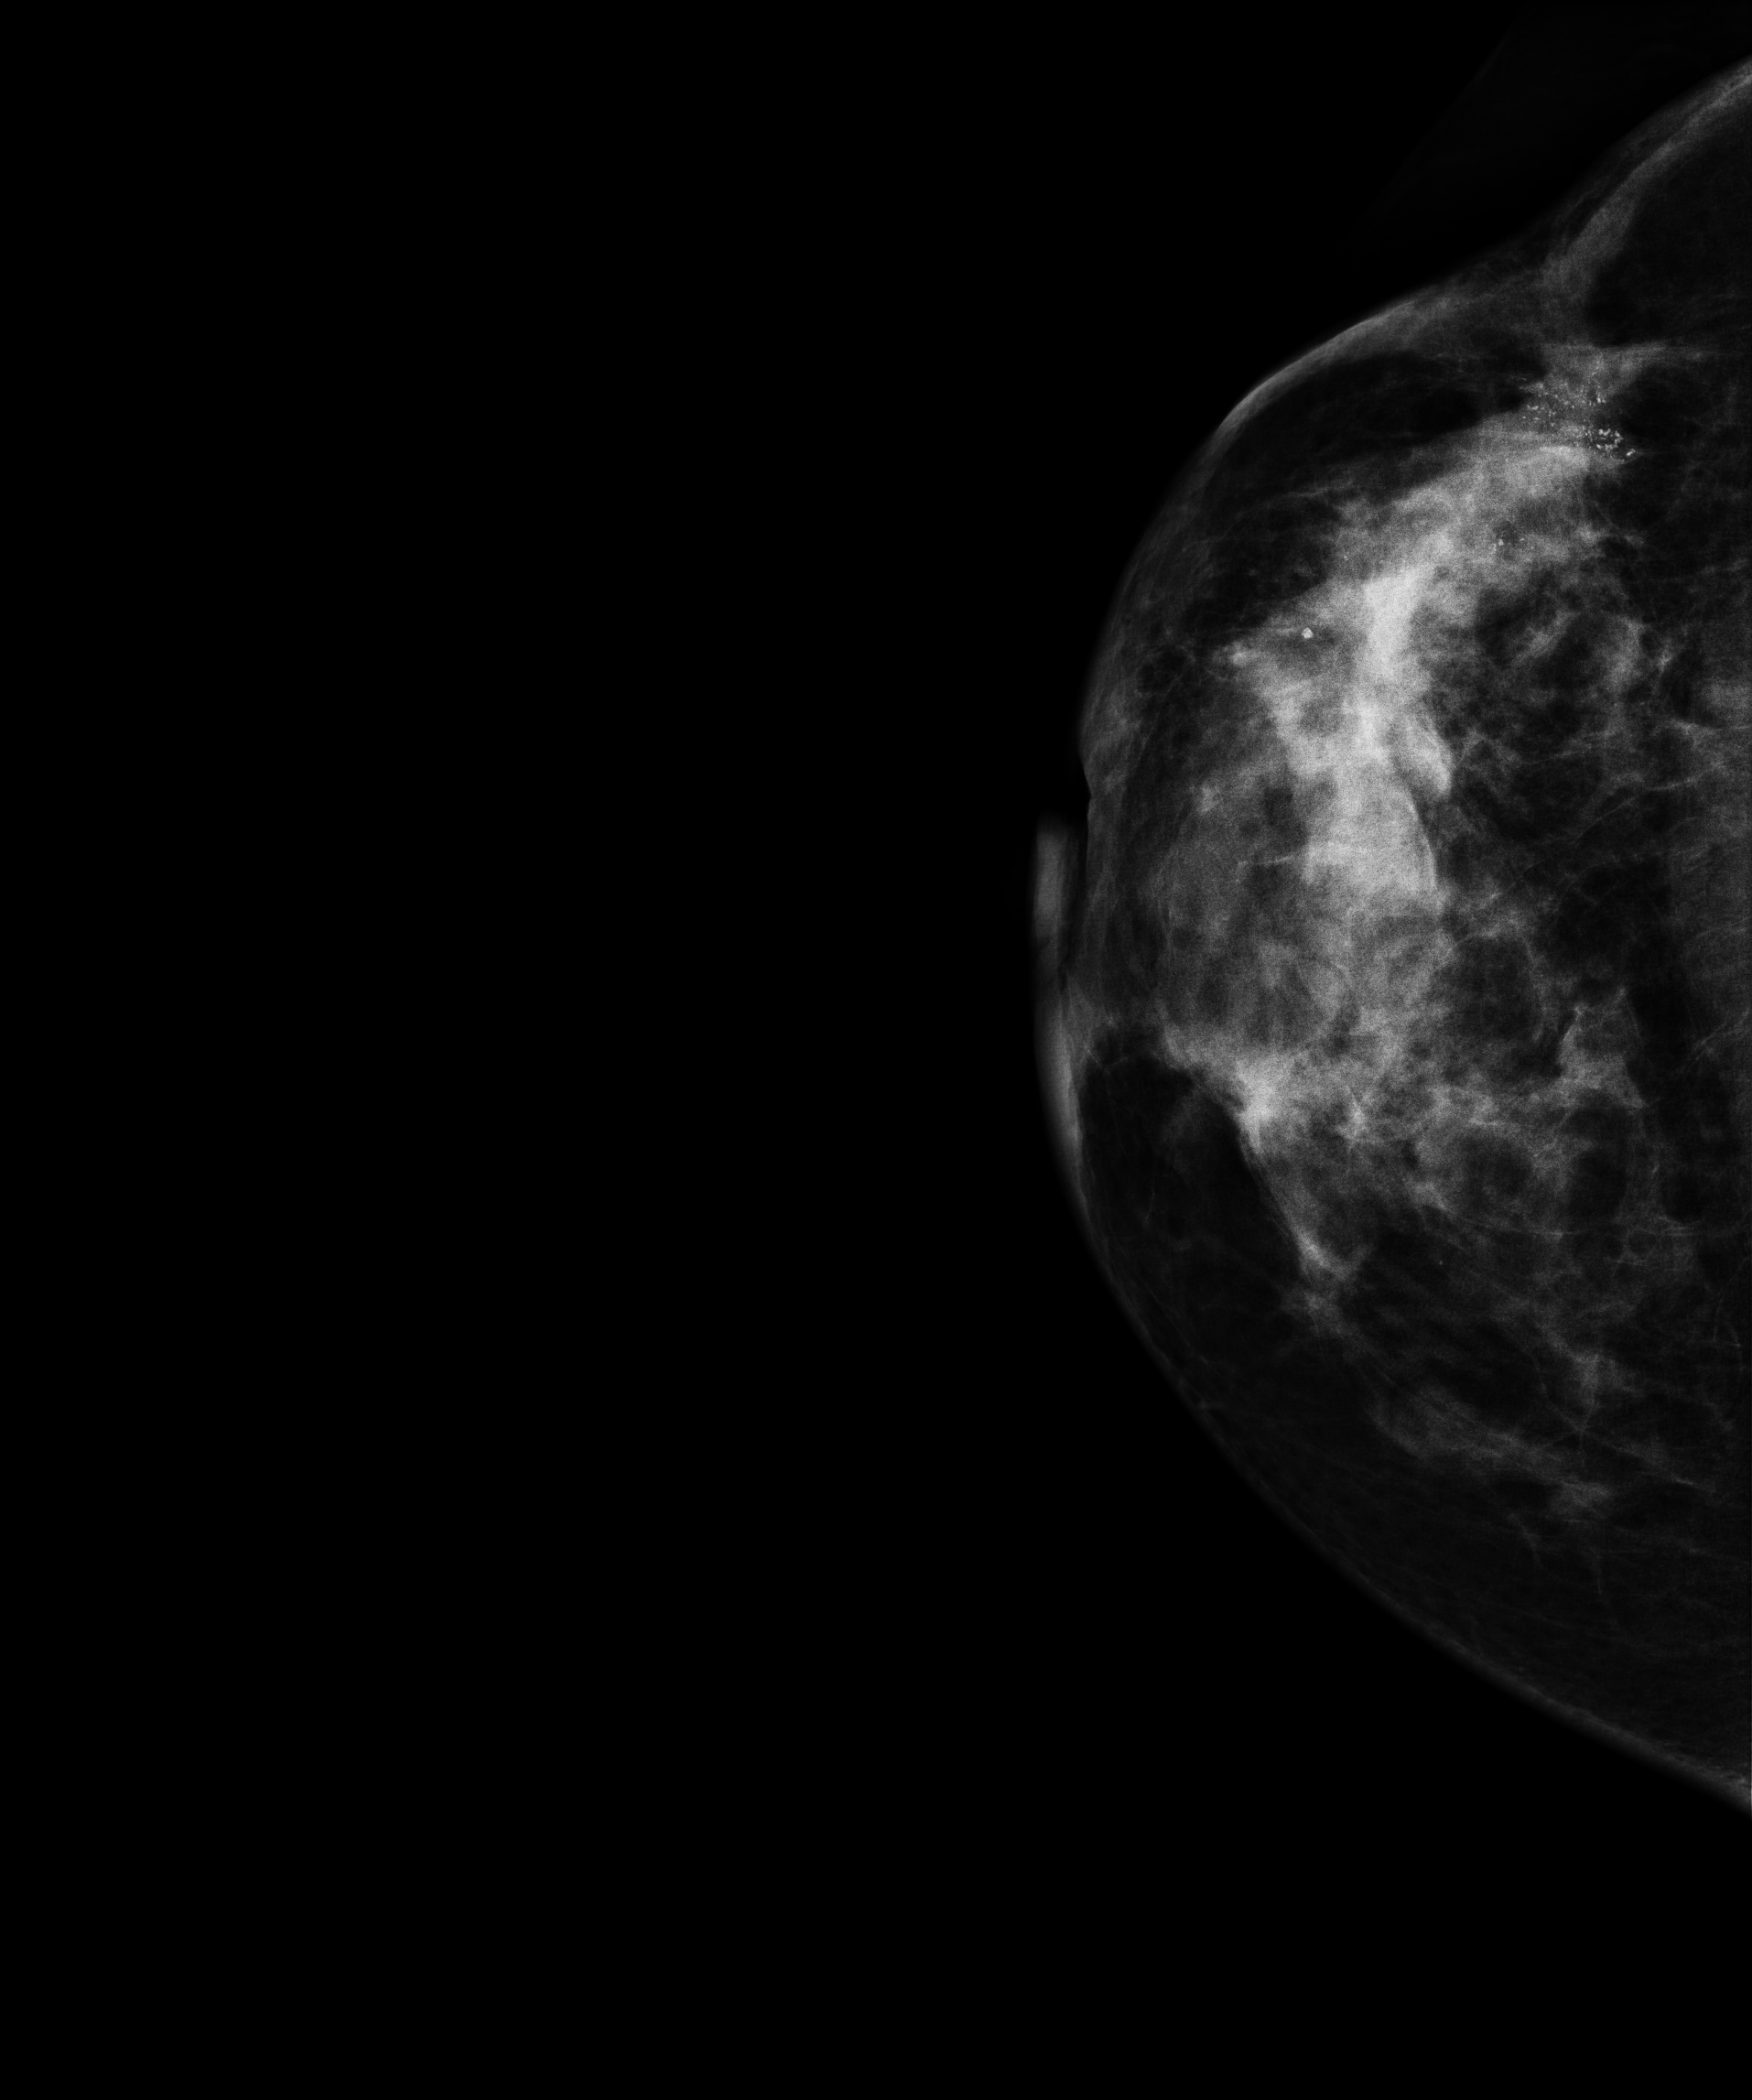
Mammogram, right breast, CC view. Patient age 50.
This breast has a mass and calcifications, pathology-confirmed malignant. Molecular subtype: luminal A.